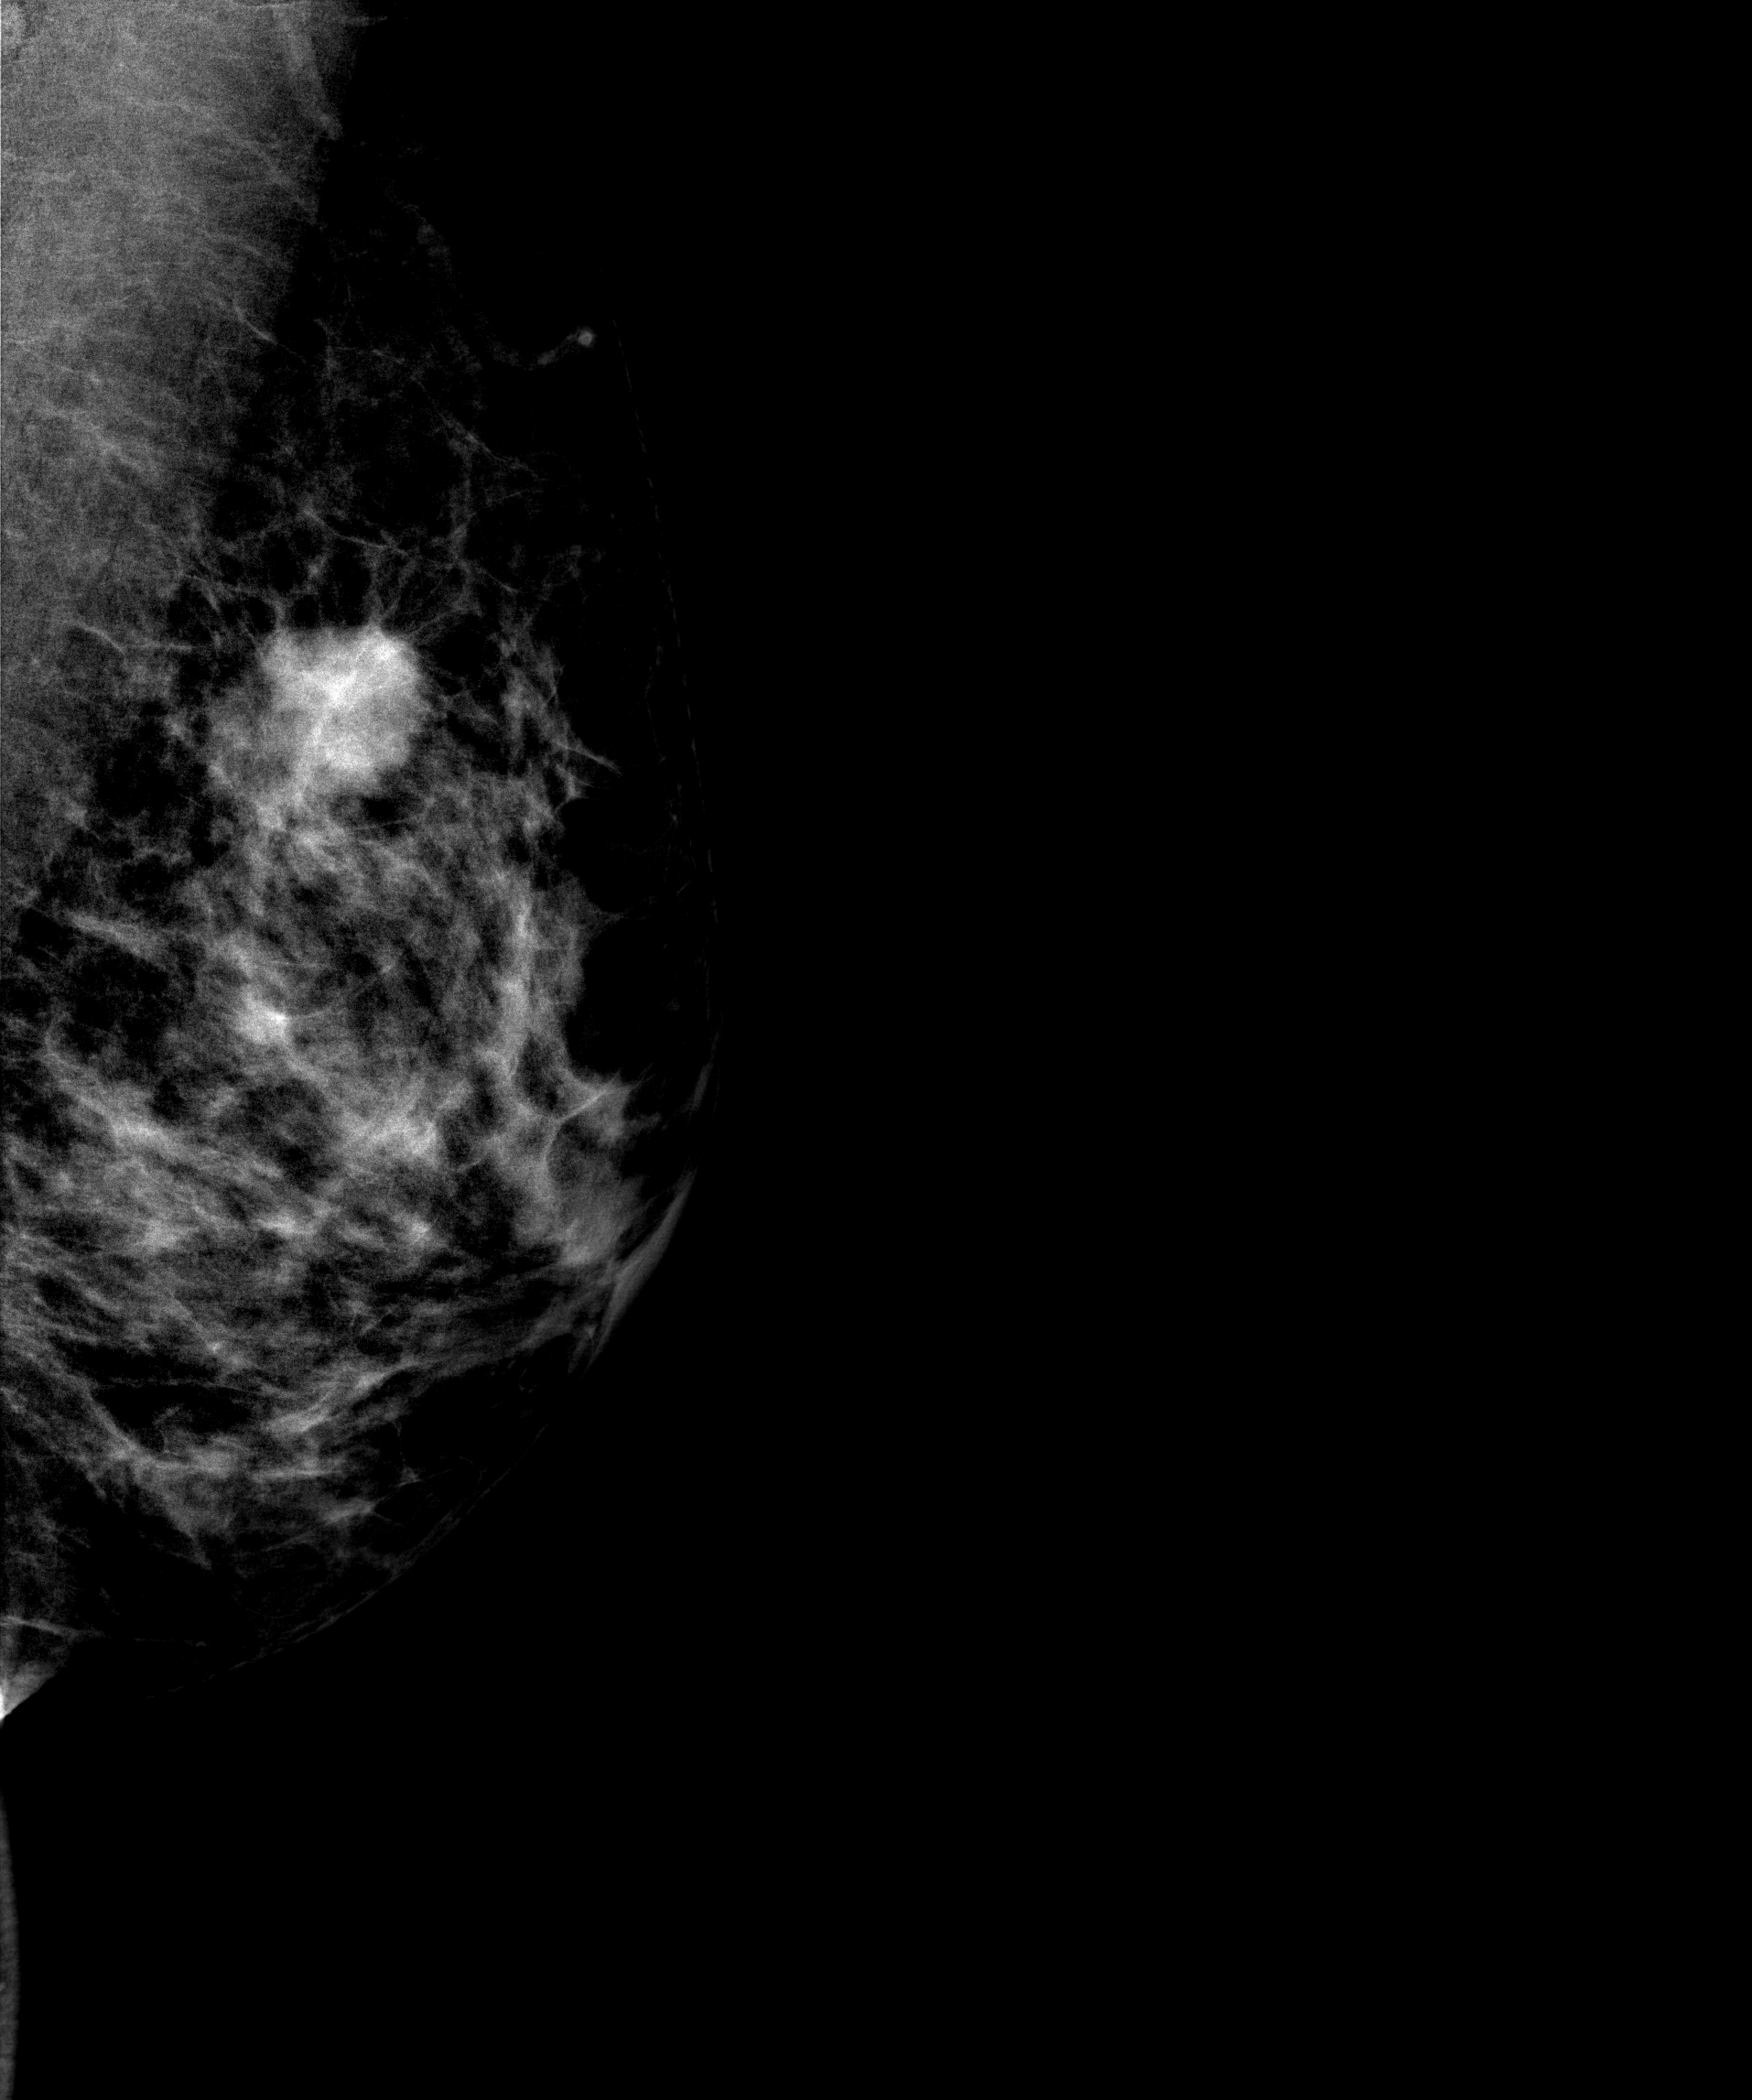
Mammogram — left medio-lateral oblique. 41-year-old patient.
This breast has a mass, pathology-confirmed malignant.